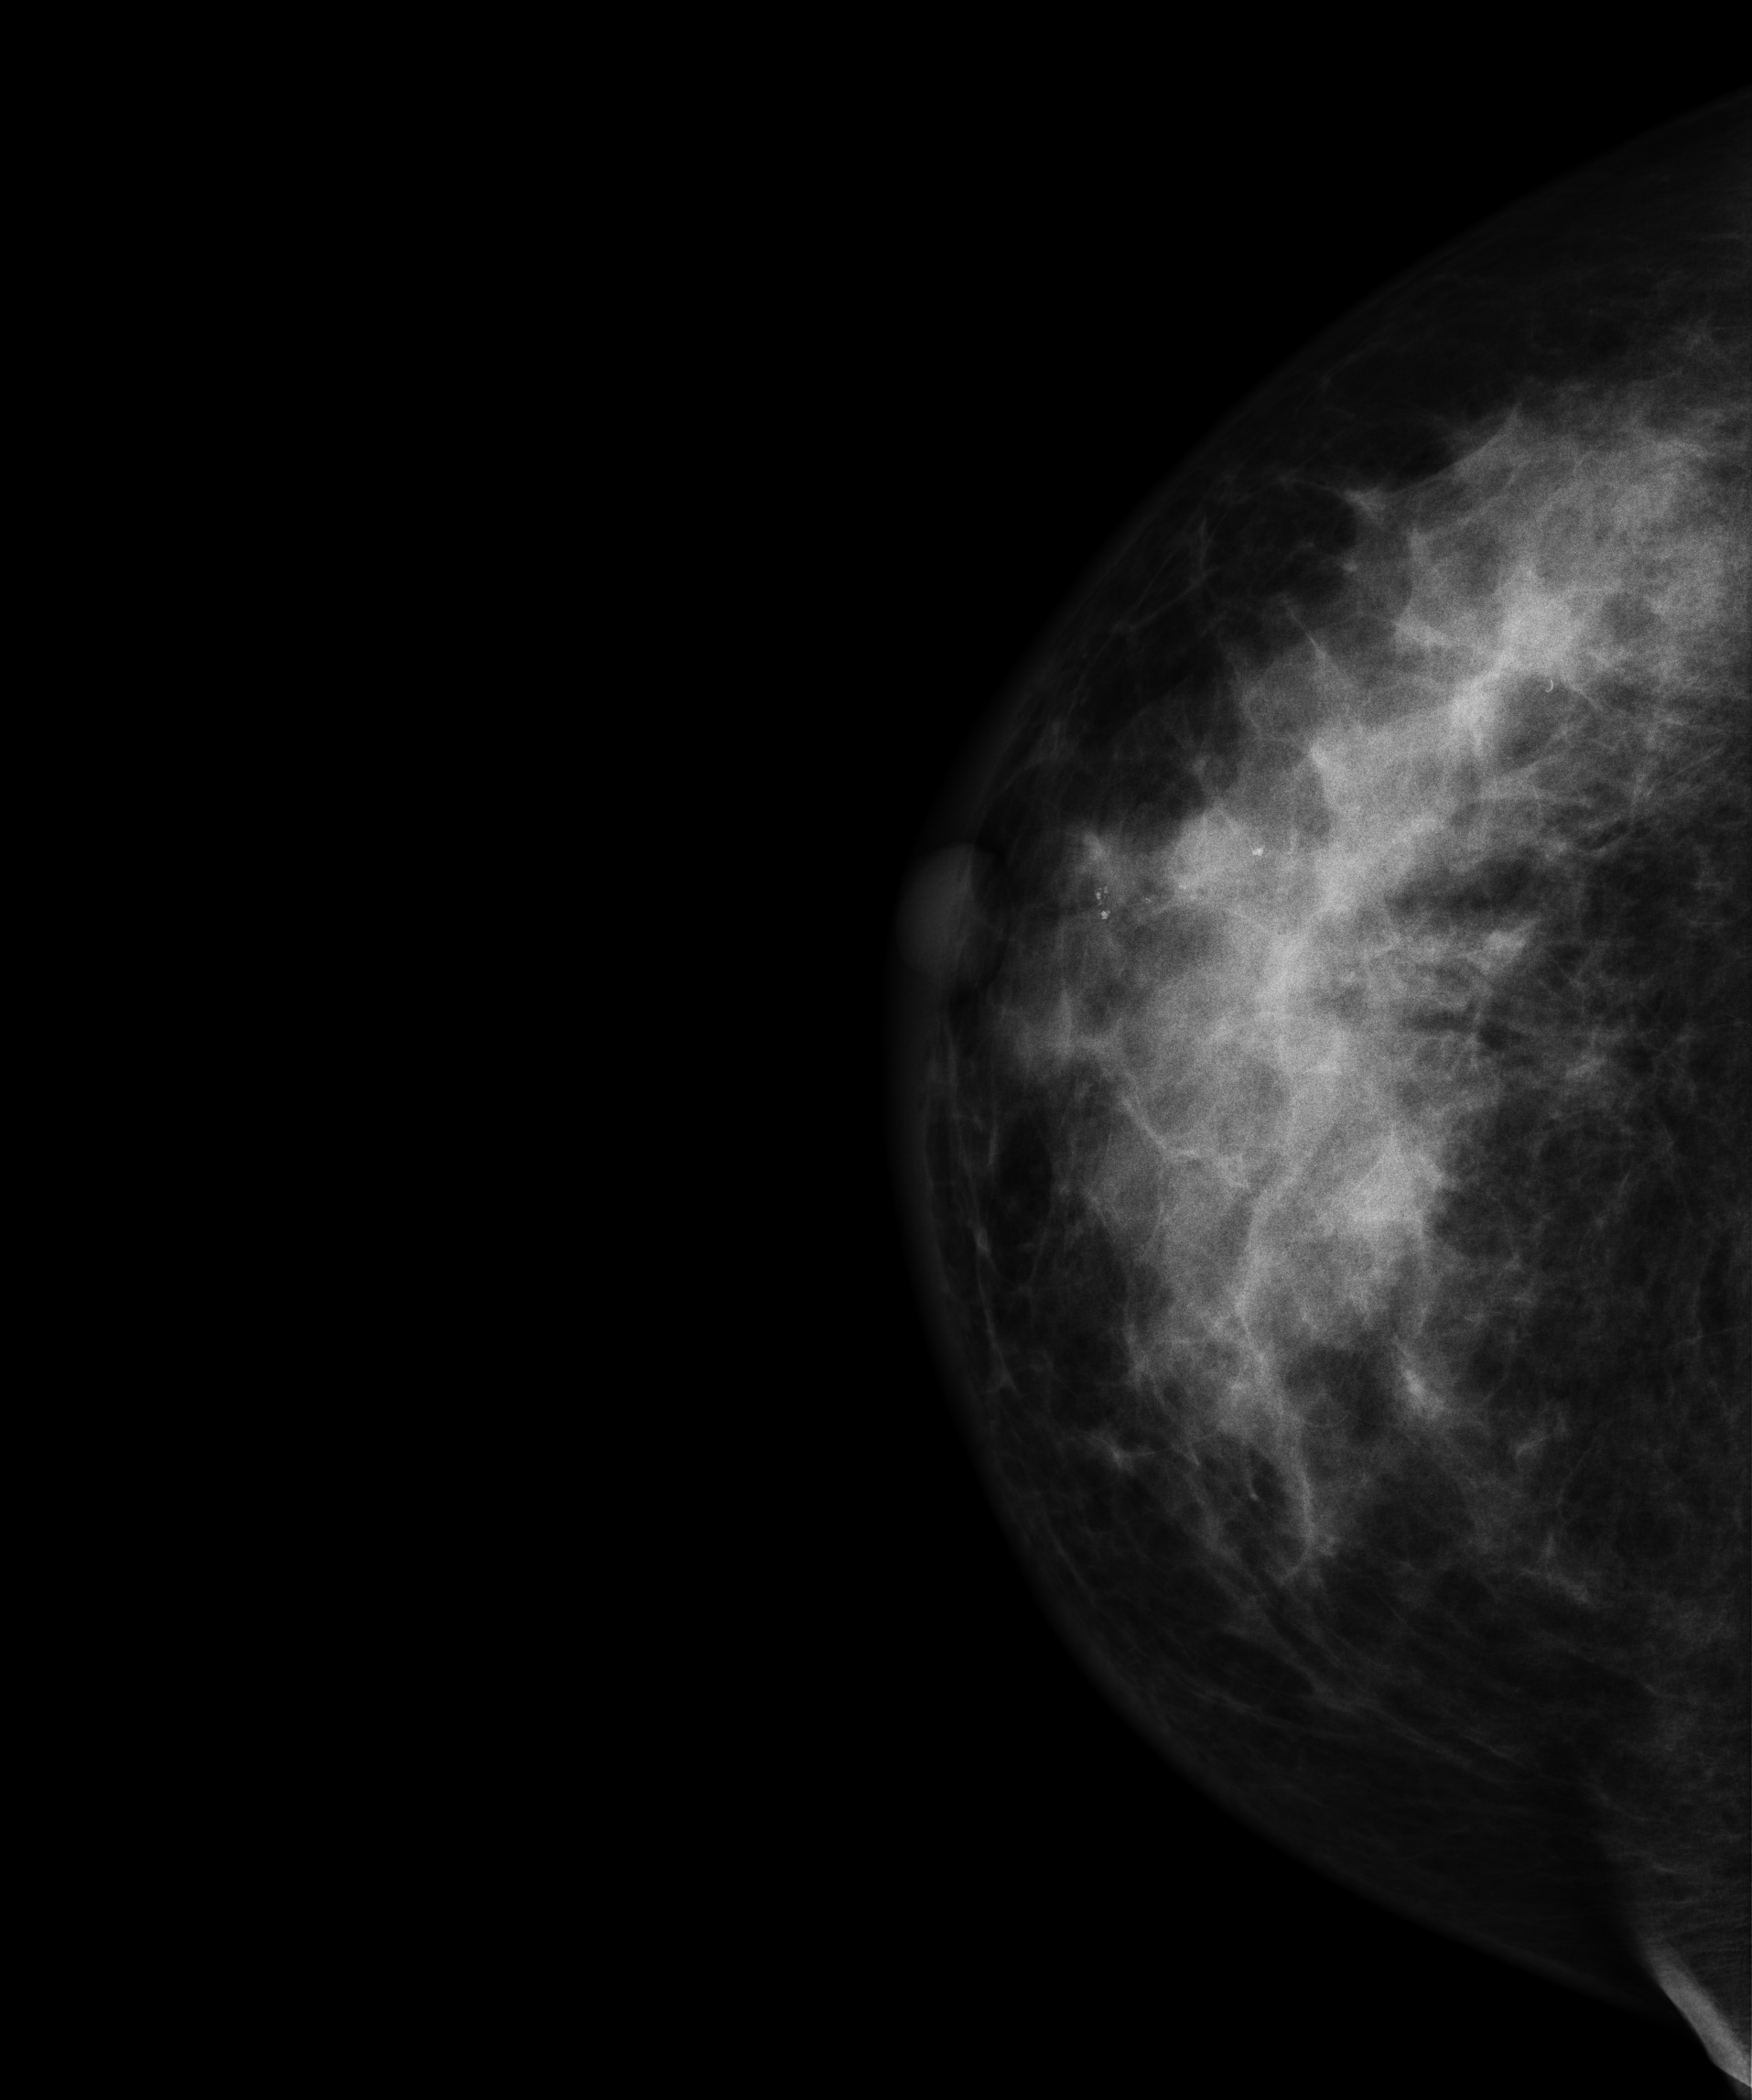
Right-breast mammogram, cranio-caudal. 50 y/o patient.
This breast has a mass and calcifications, histologically confirmed malignant. Molecular subtype: HER2-enriched.